MLO mammogram of the left breast. Patient age 36.
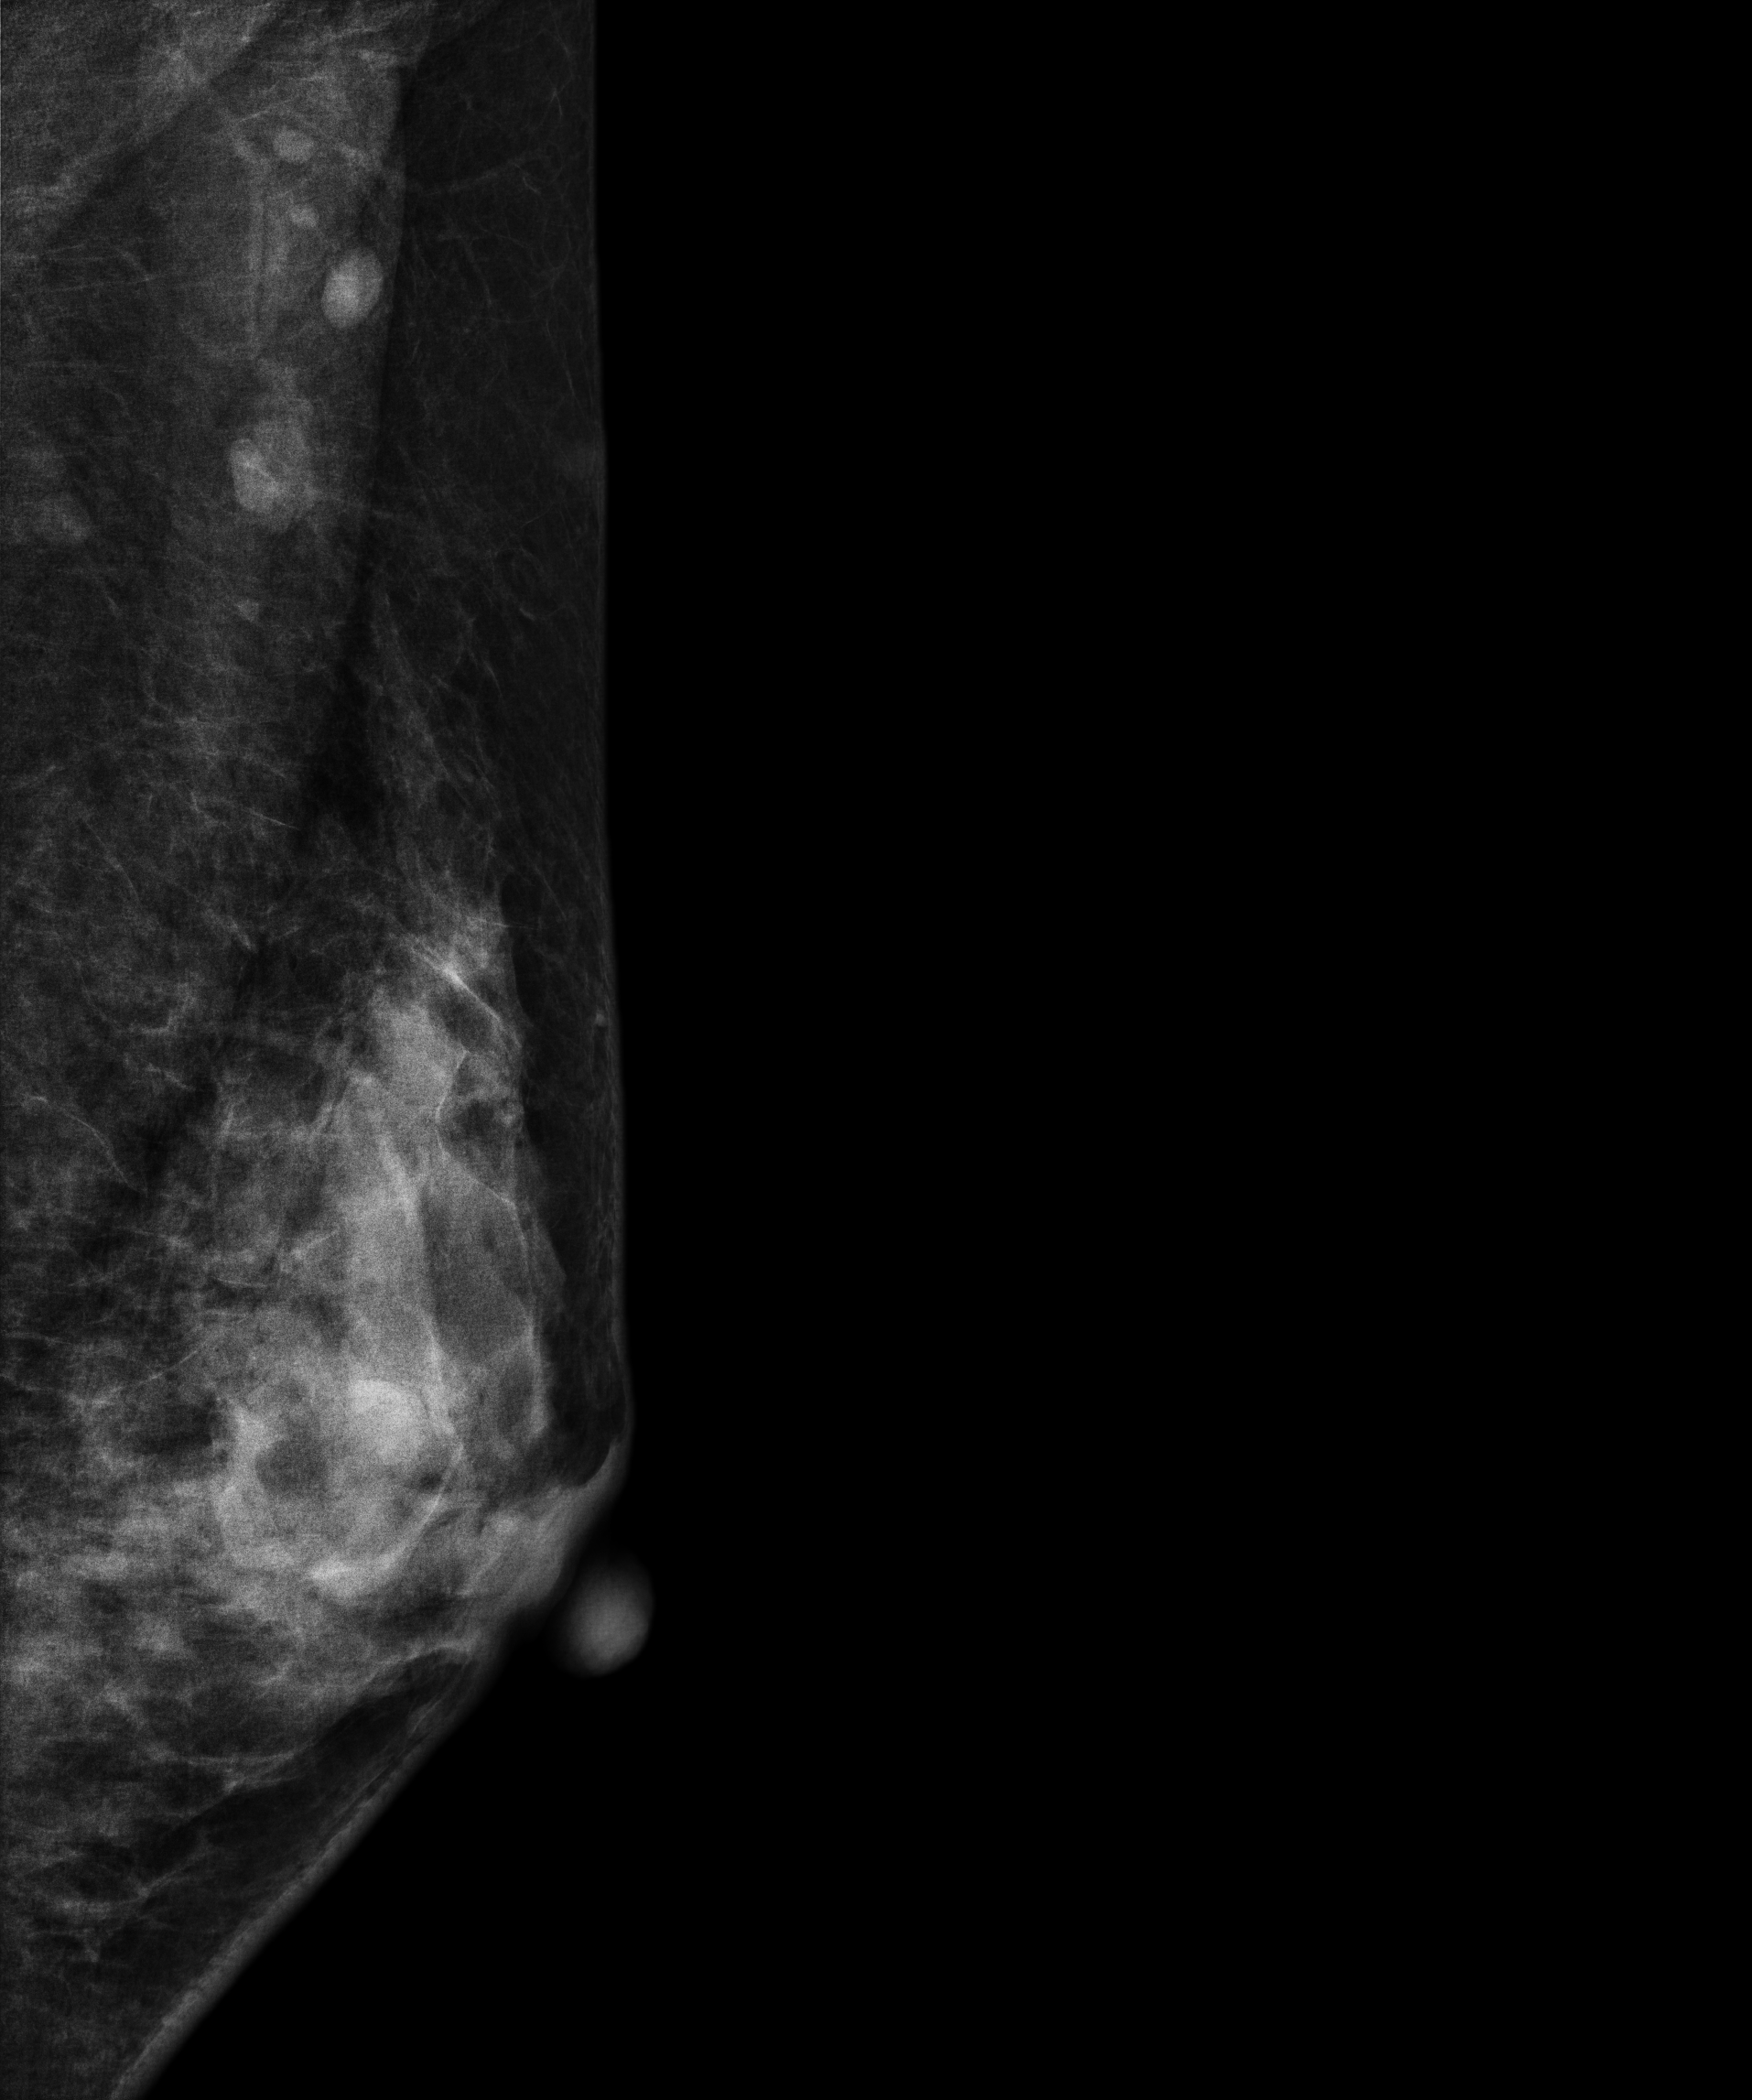
This breast has a mass, histologically confirmed benign.